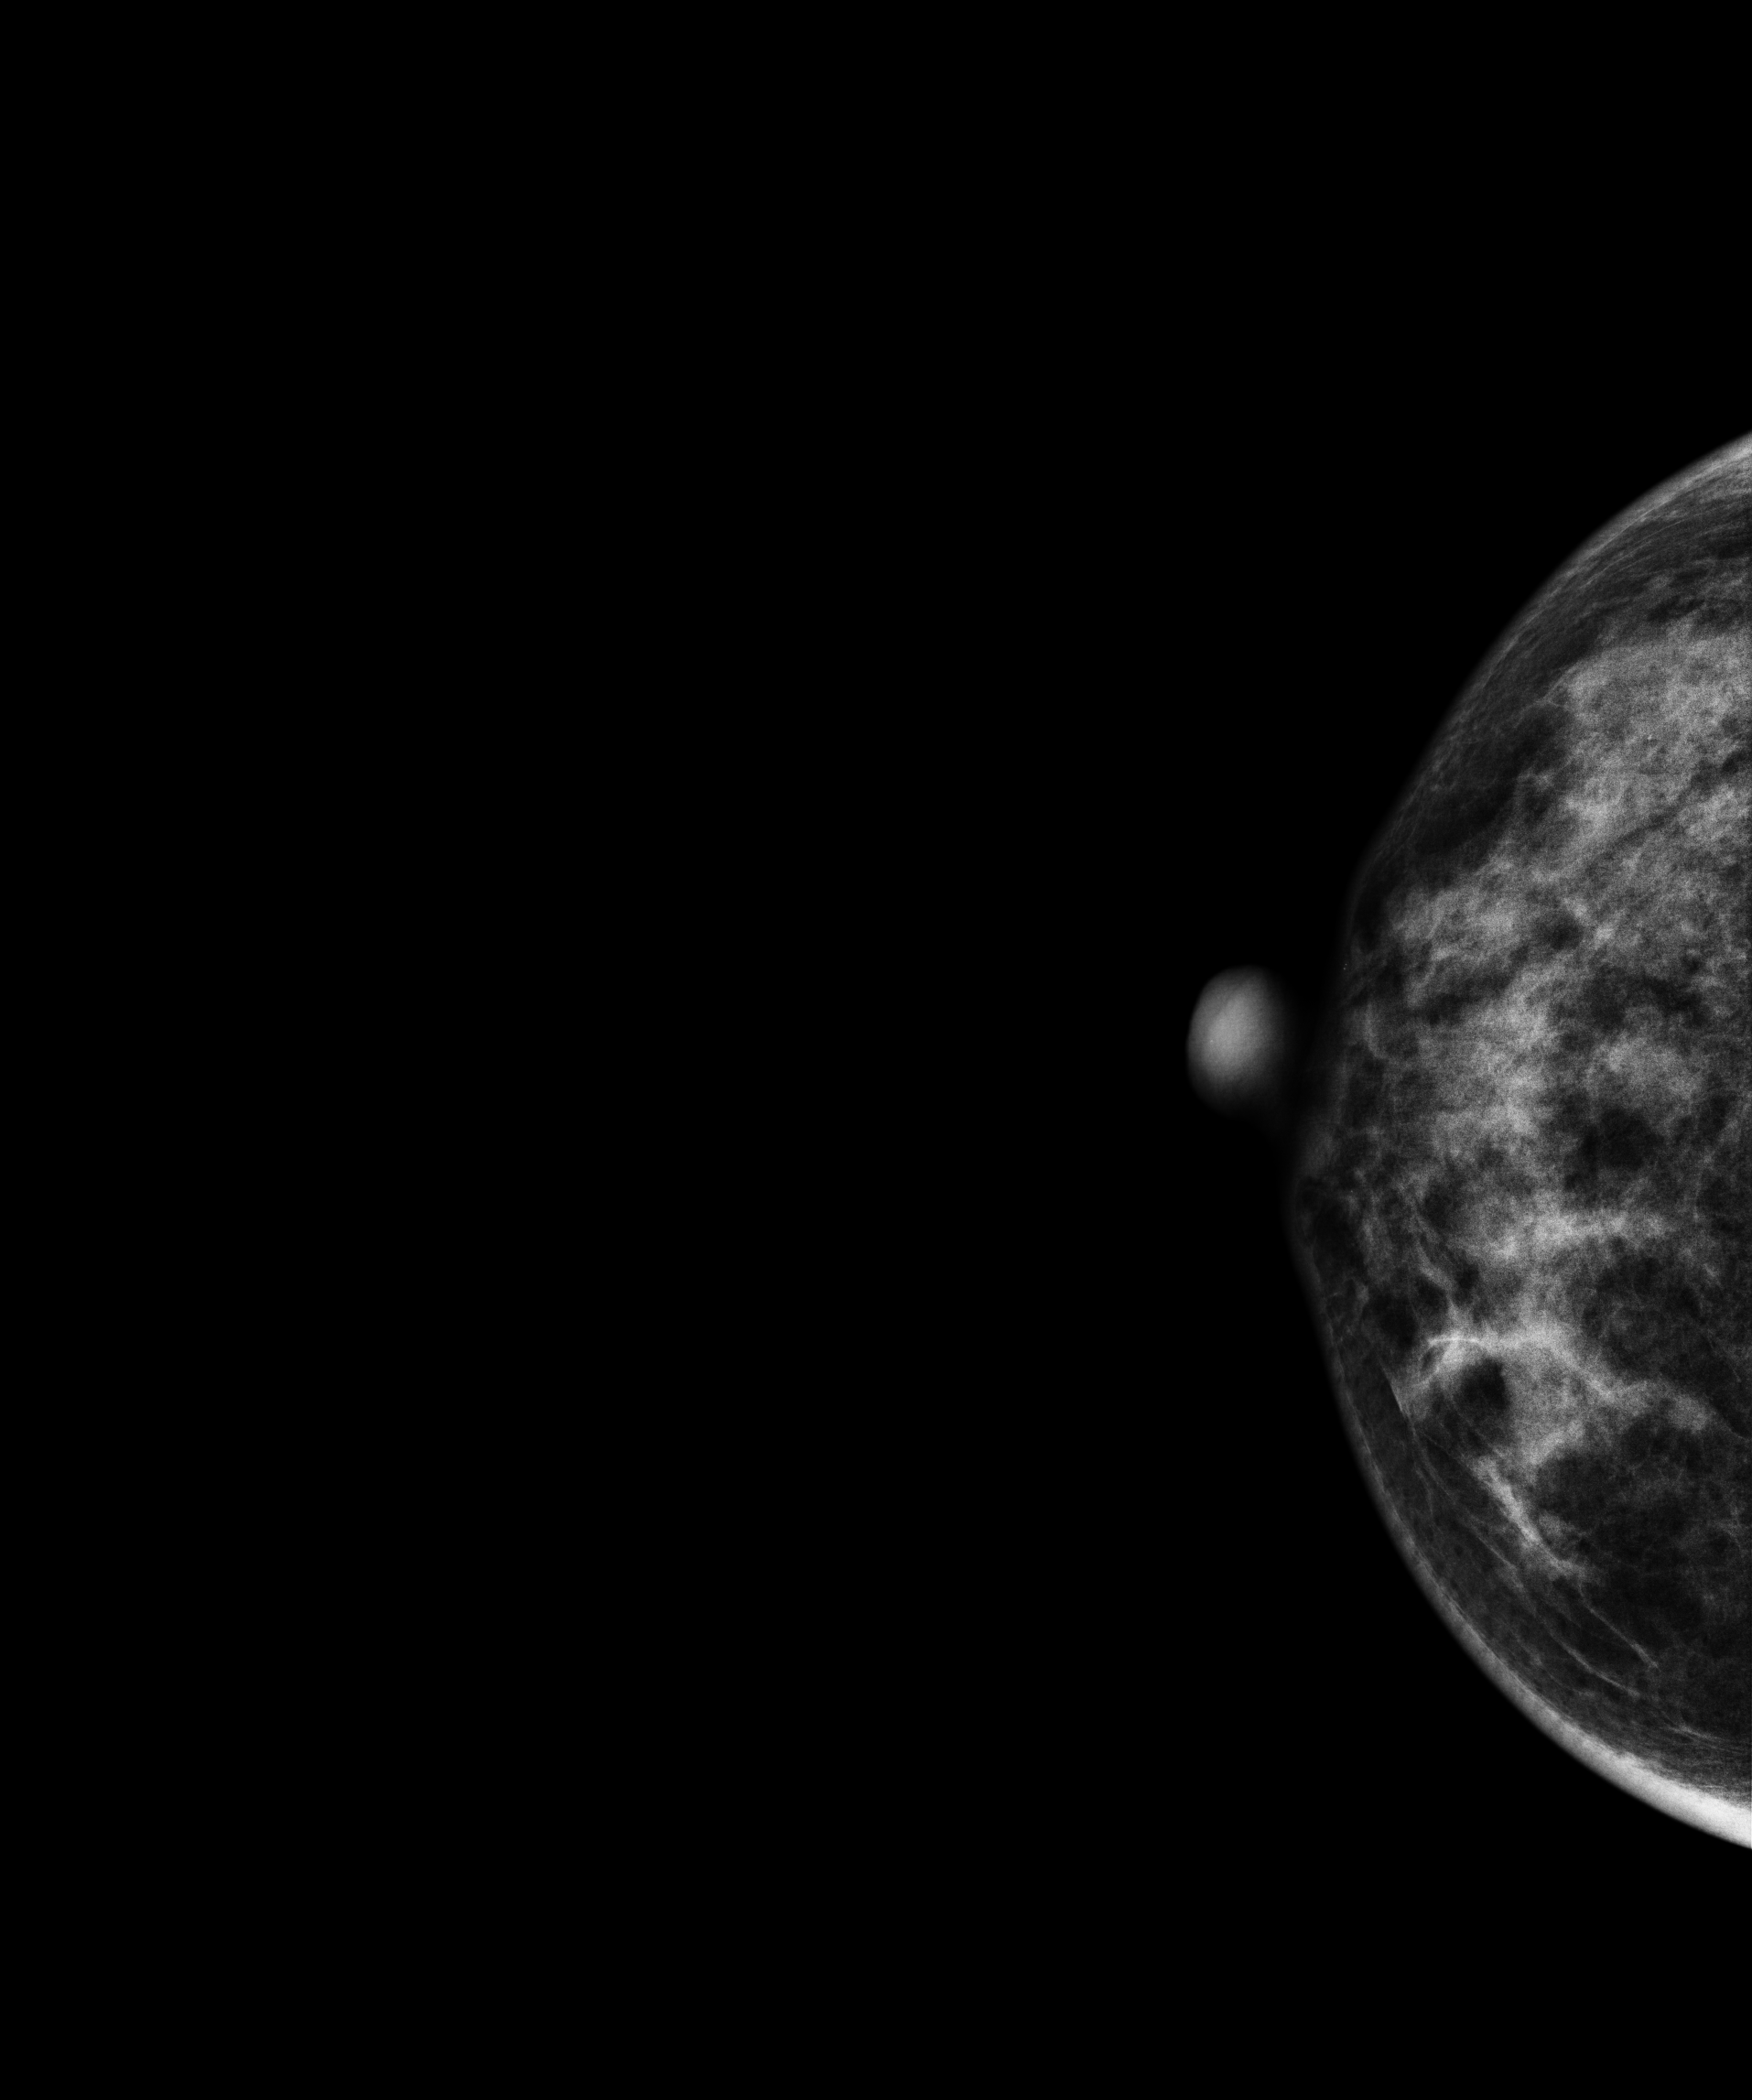
Cranio-caudal mammogram of the right breast. 51 y/o patient.
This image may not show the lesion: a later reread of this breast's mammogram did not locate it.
This breast has a mass, biopsy-confirmed benign.